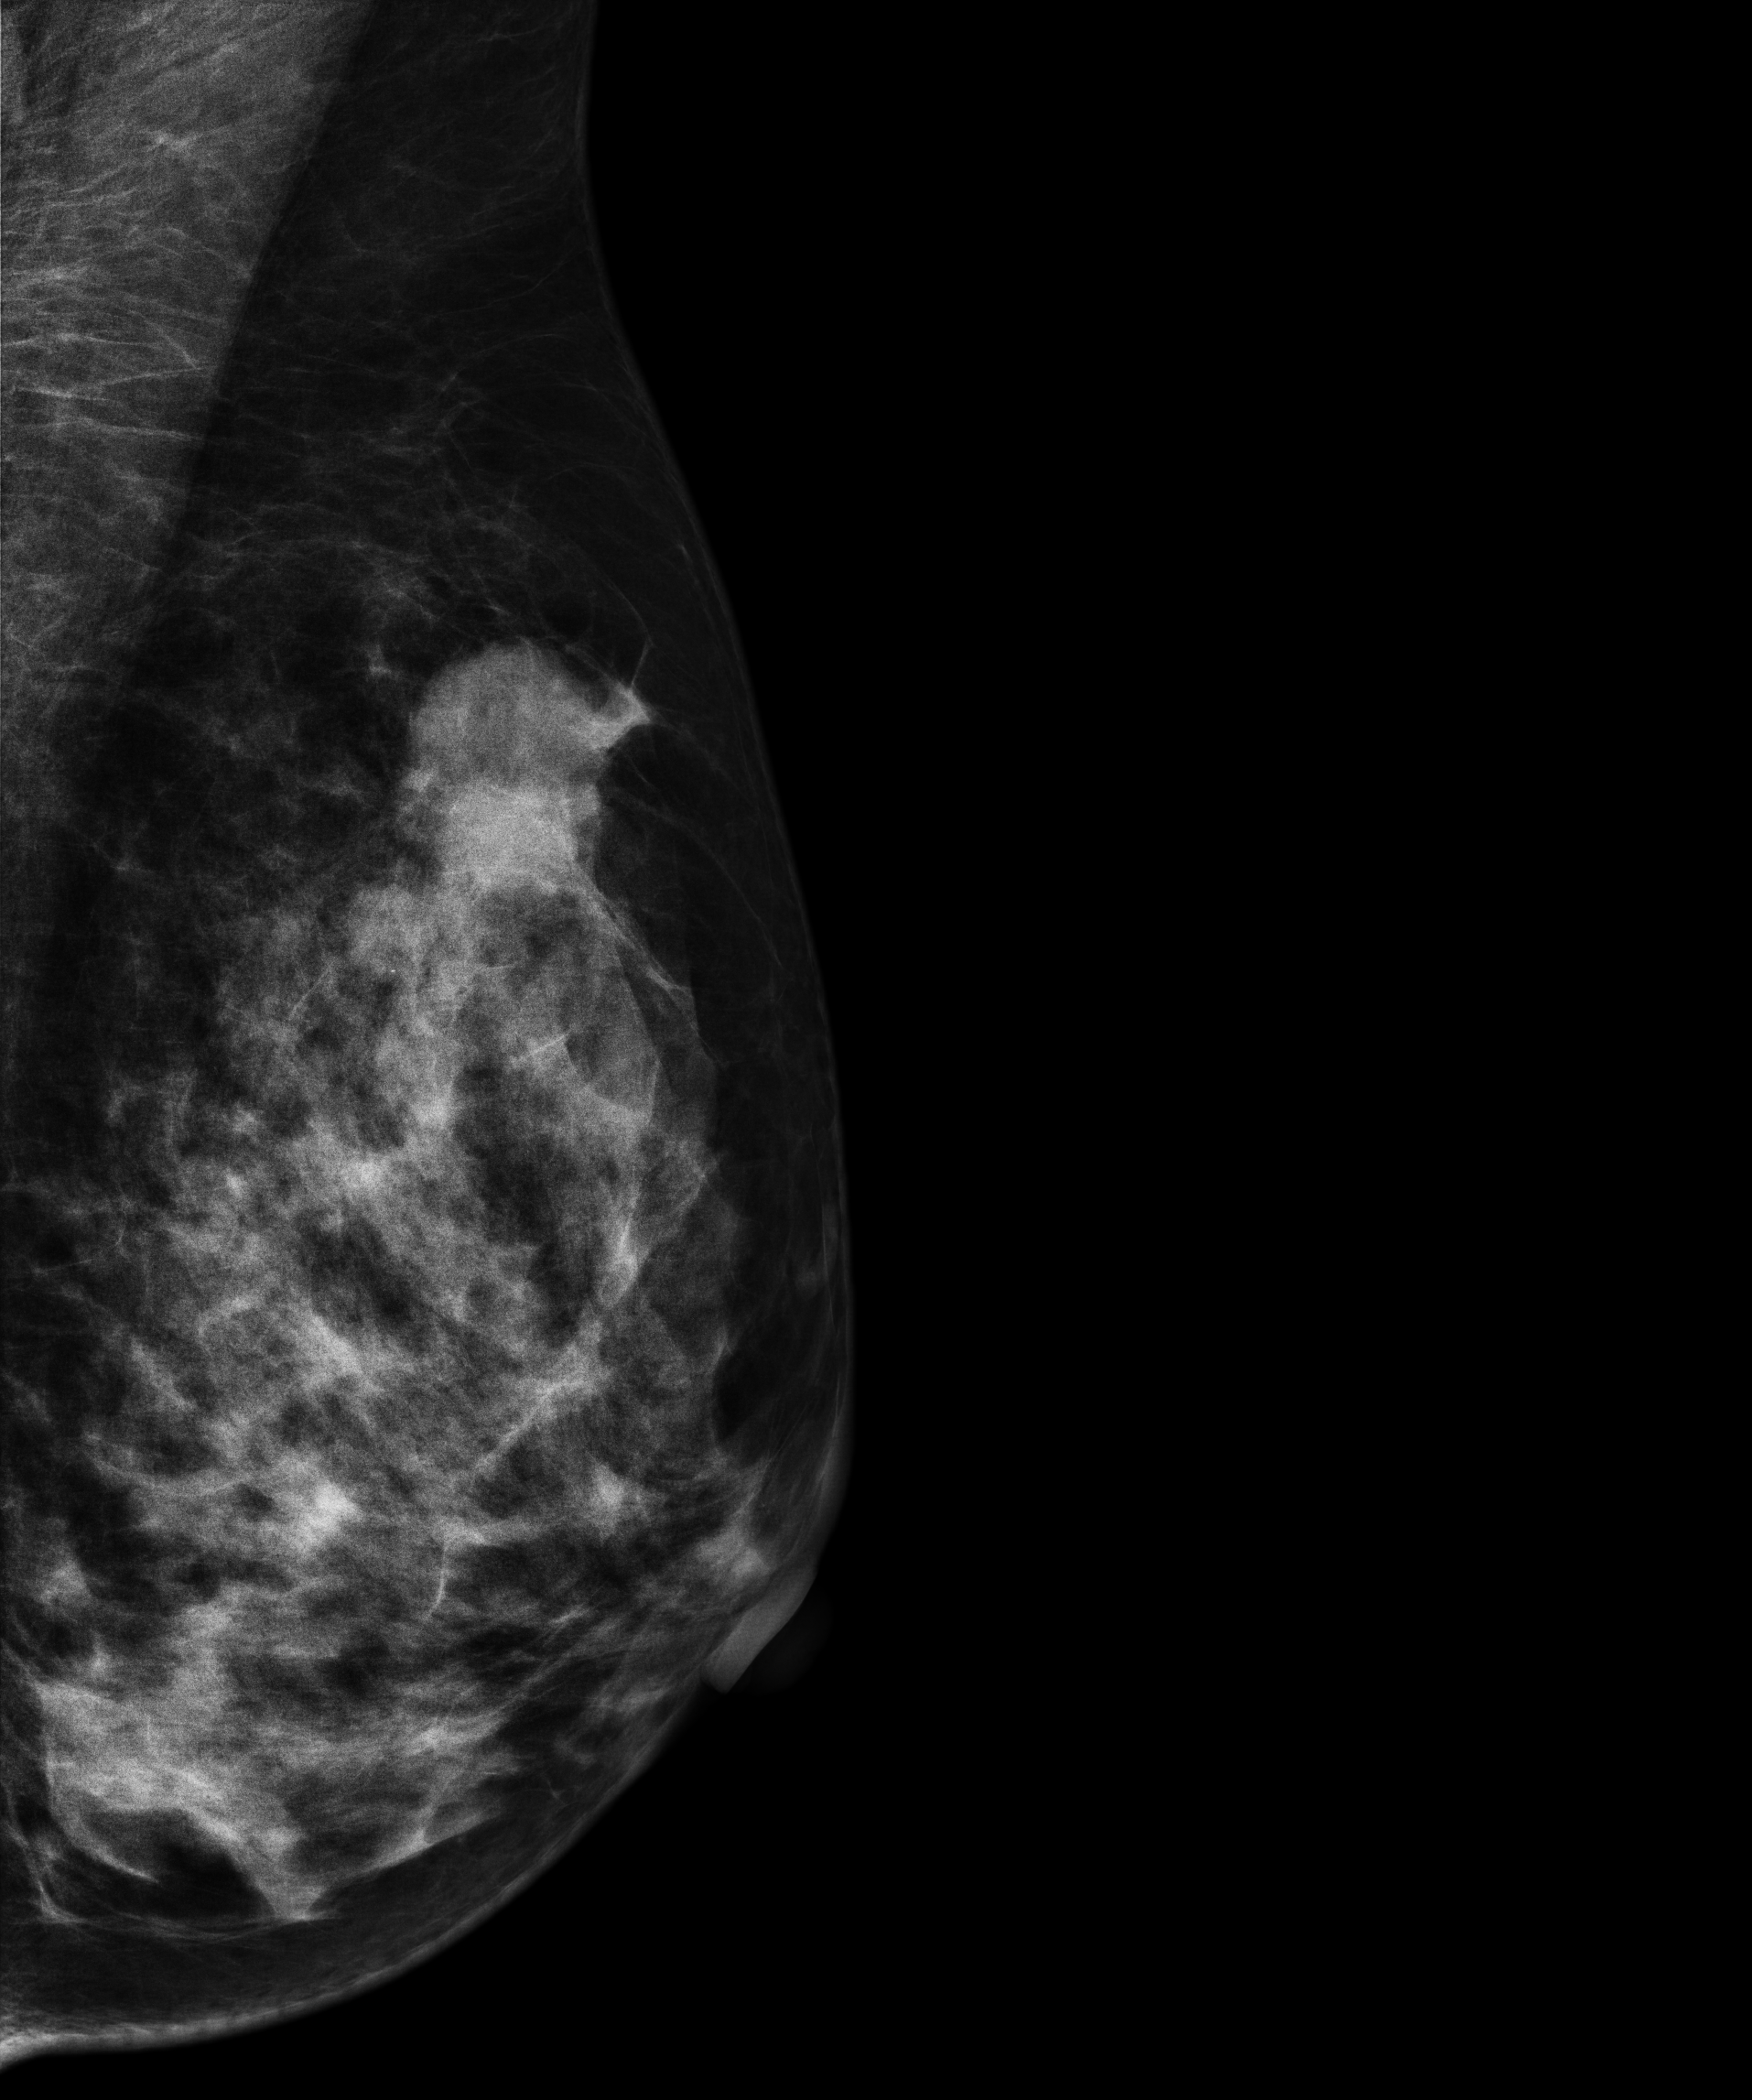
Left-breast mammogram, MLO. Patient age 51.
This breast has a mass, biopsy-proven malignant.